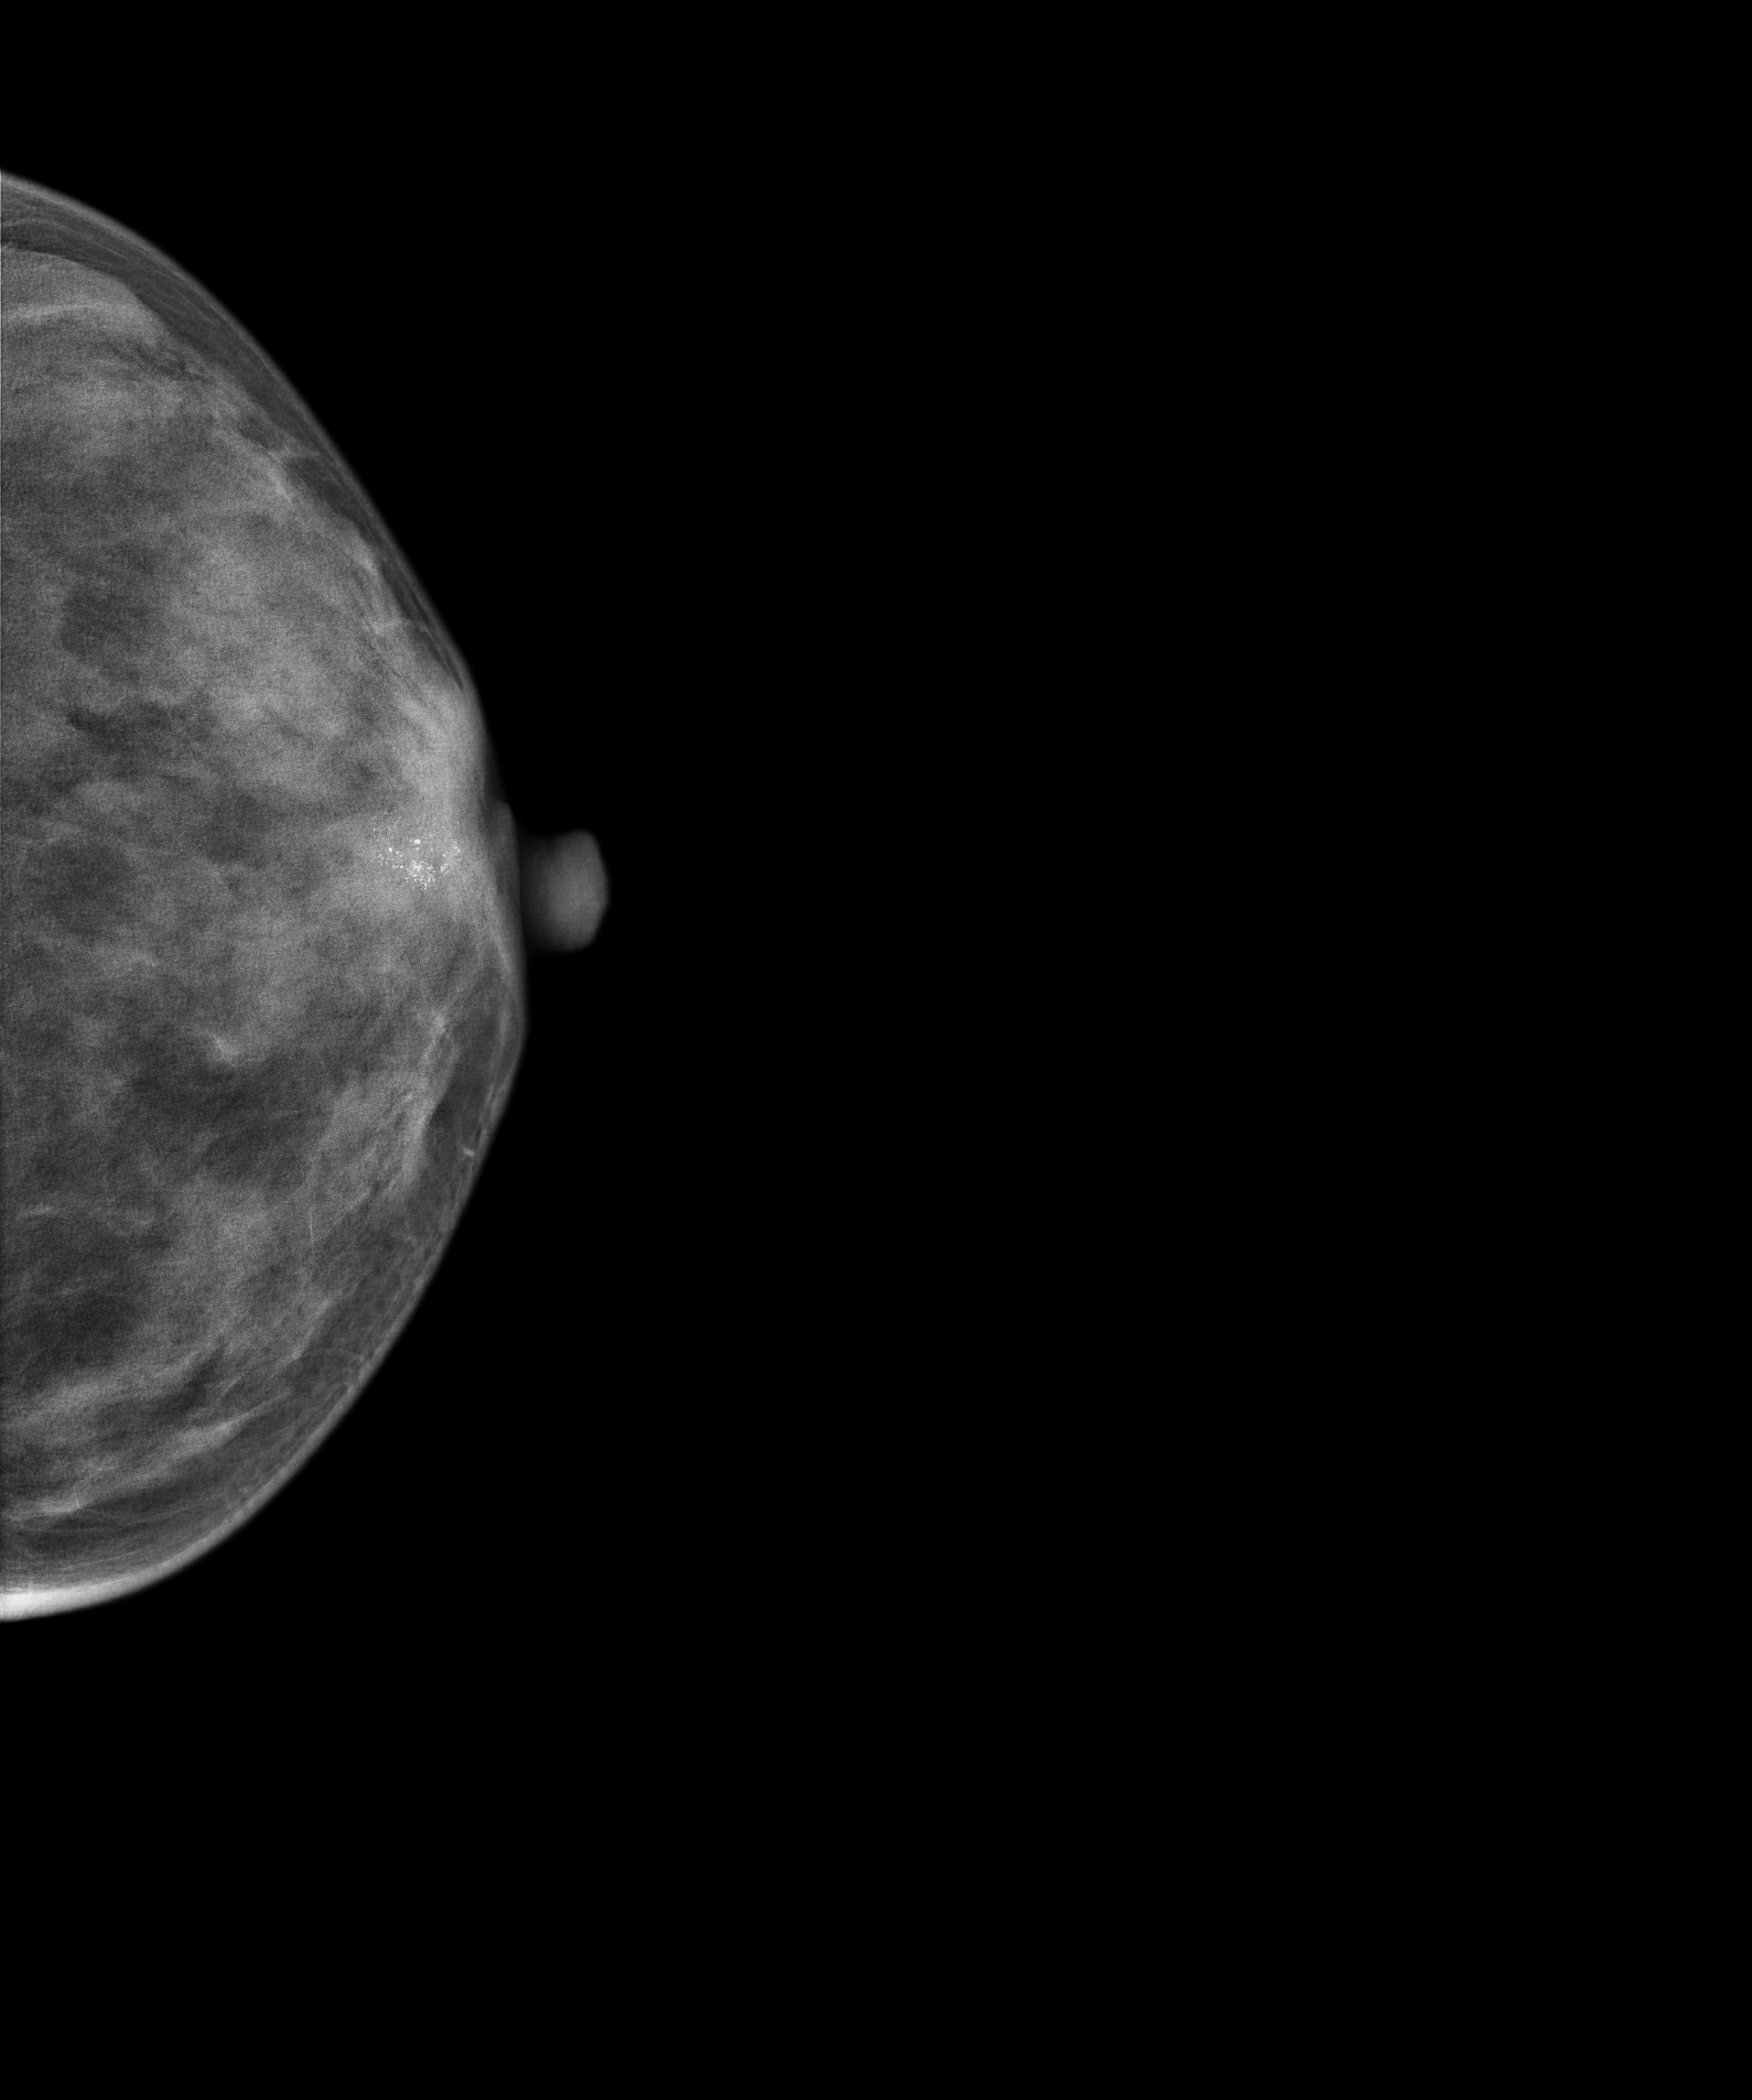
Mammogram, left breast, cranio-caudal view. 38-year-old patient.
This breast has calcifications, biopsy-confirmed malignant. Molecular subtype: luminal B.